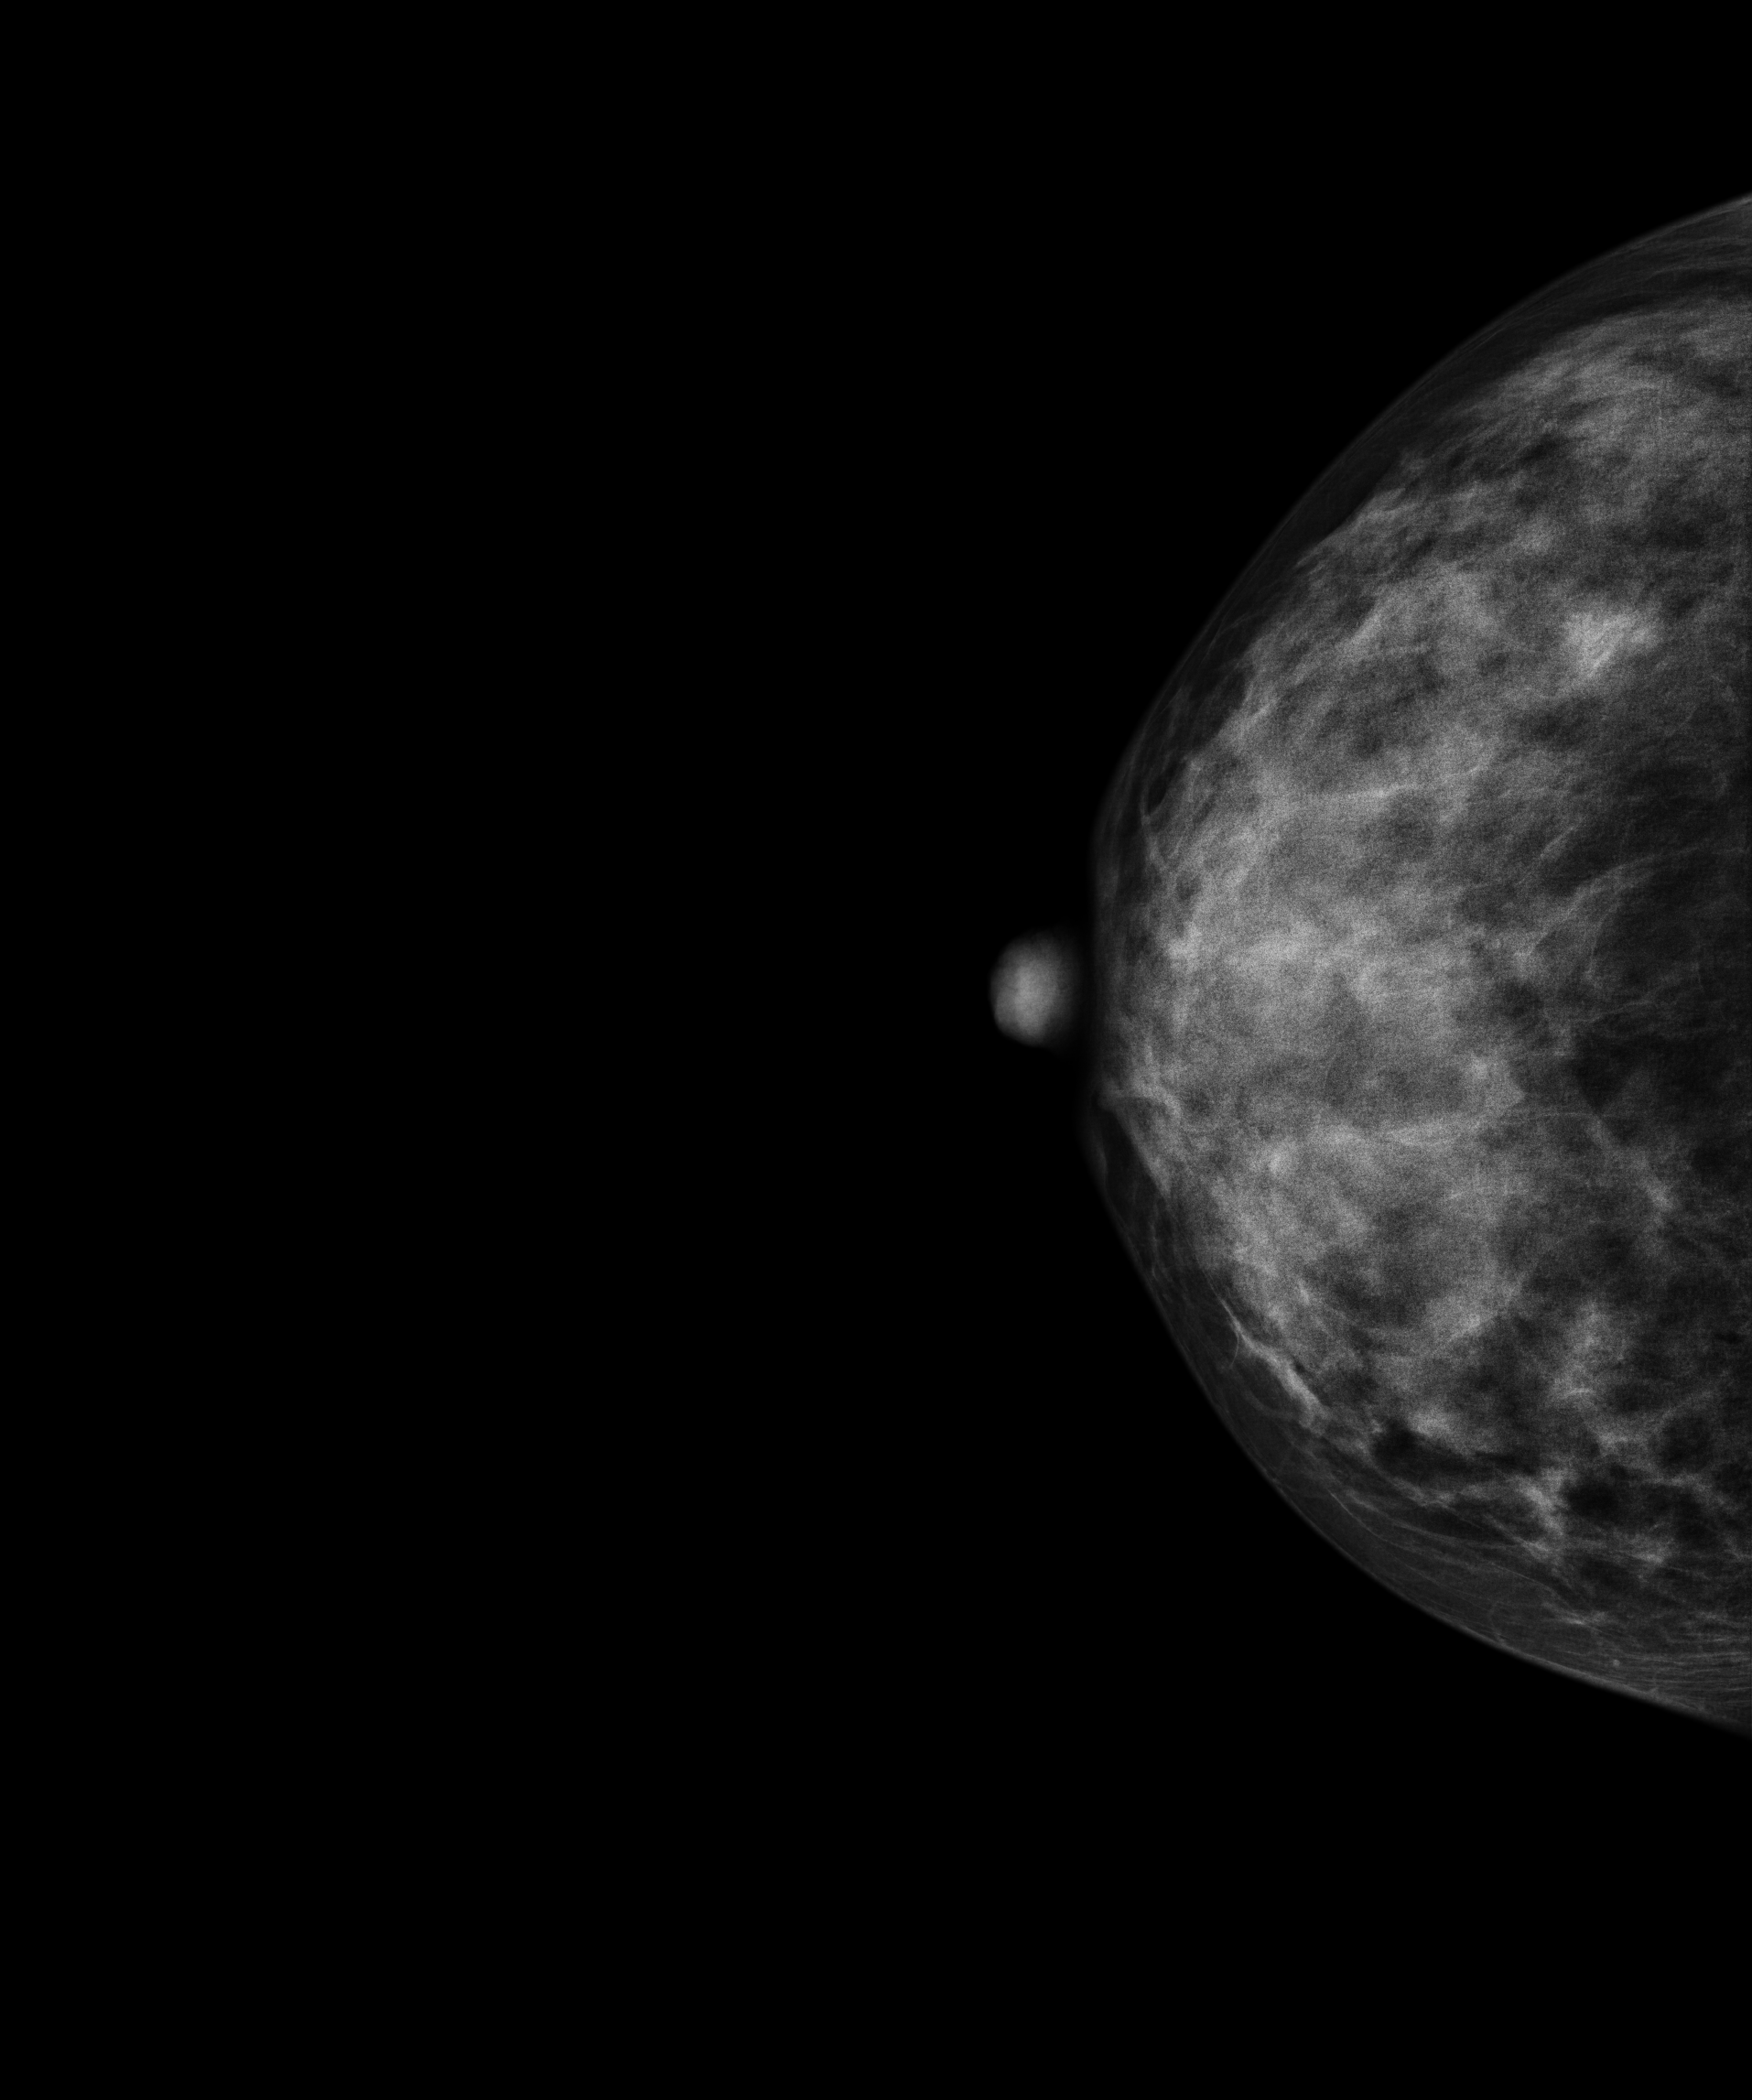
Right-breast mammogram, cranio-caudal. 44-year-old patient.
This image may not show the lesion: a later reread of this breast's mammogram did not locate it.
This breast has a mass, biopsy-confirmed benign.